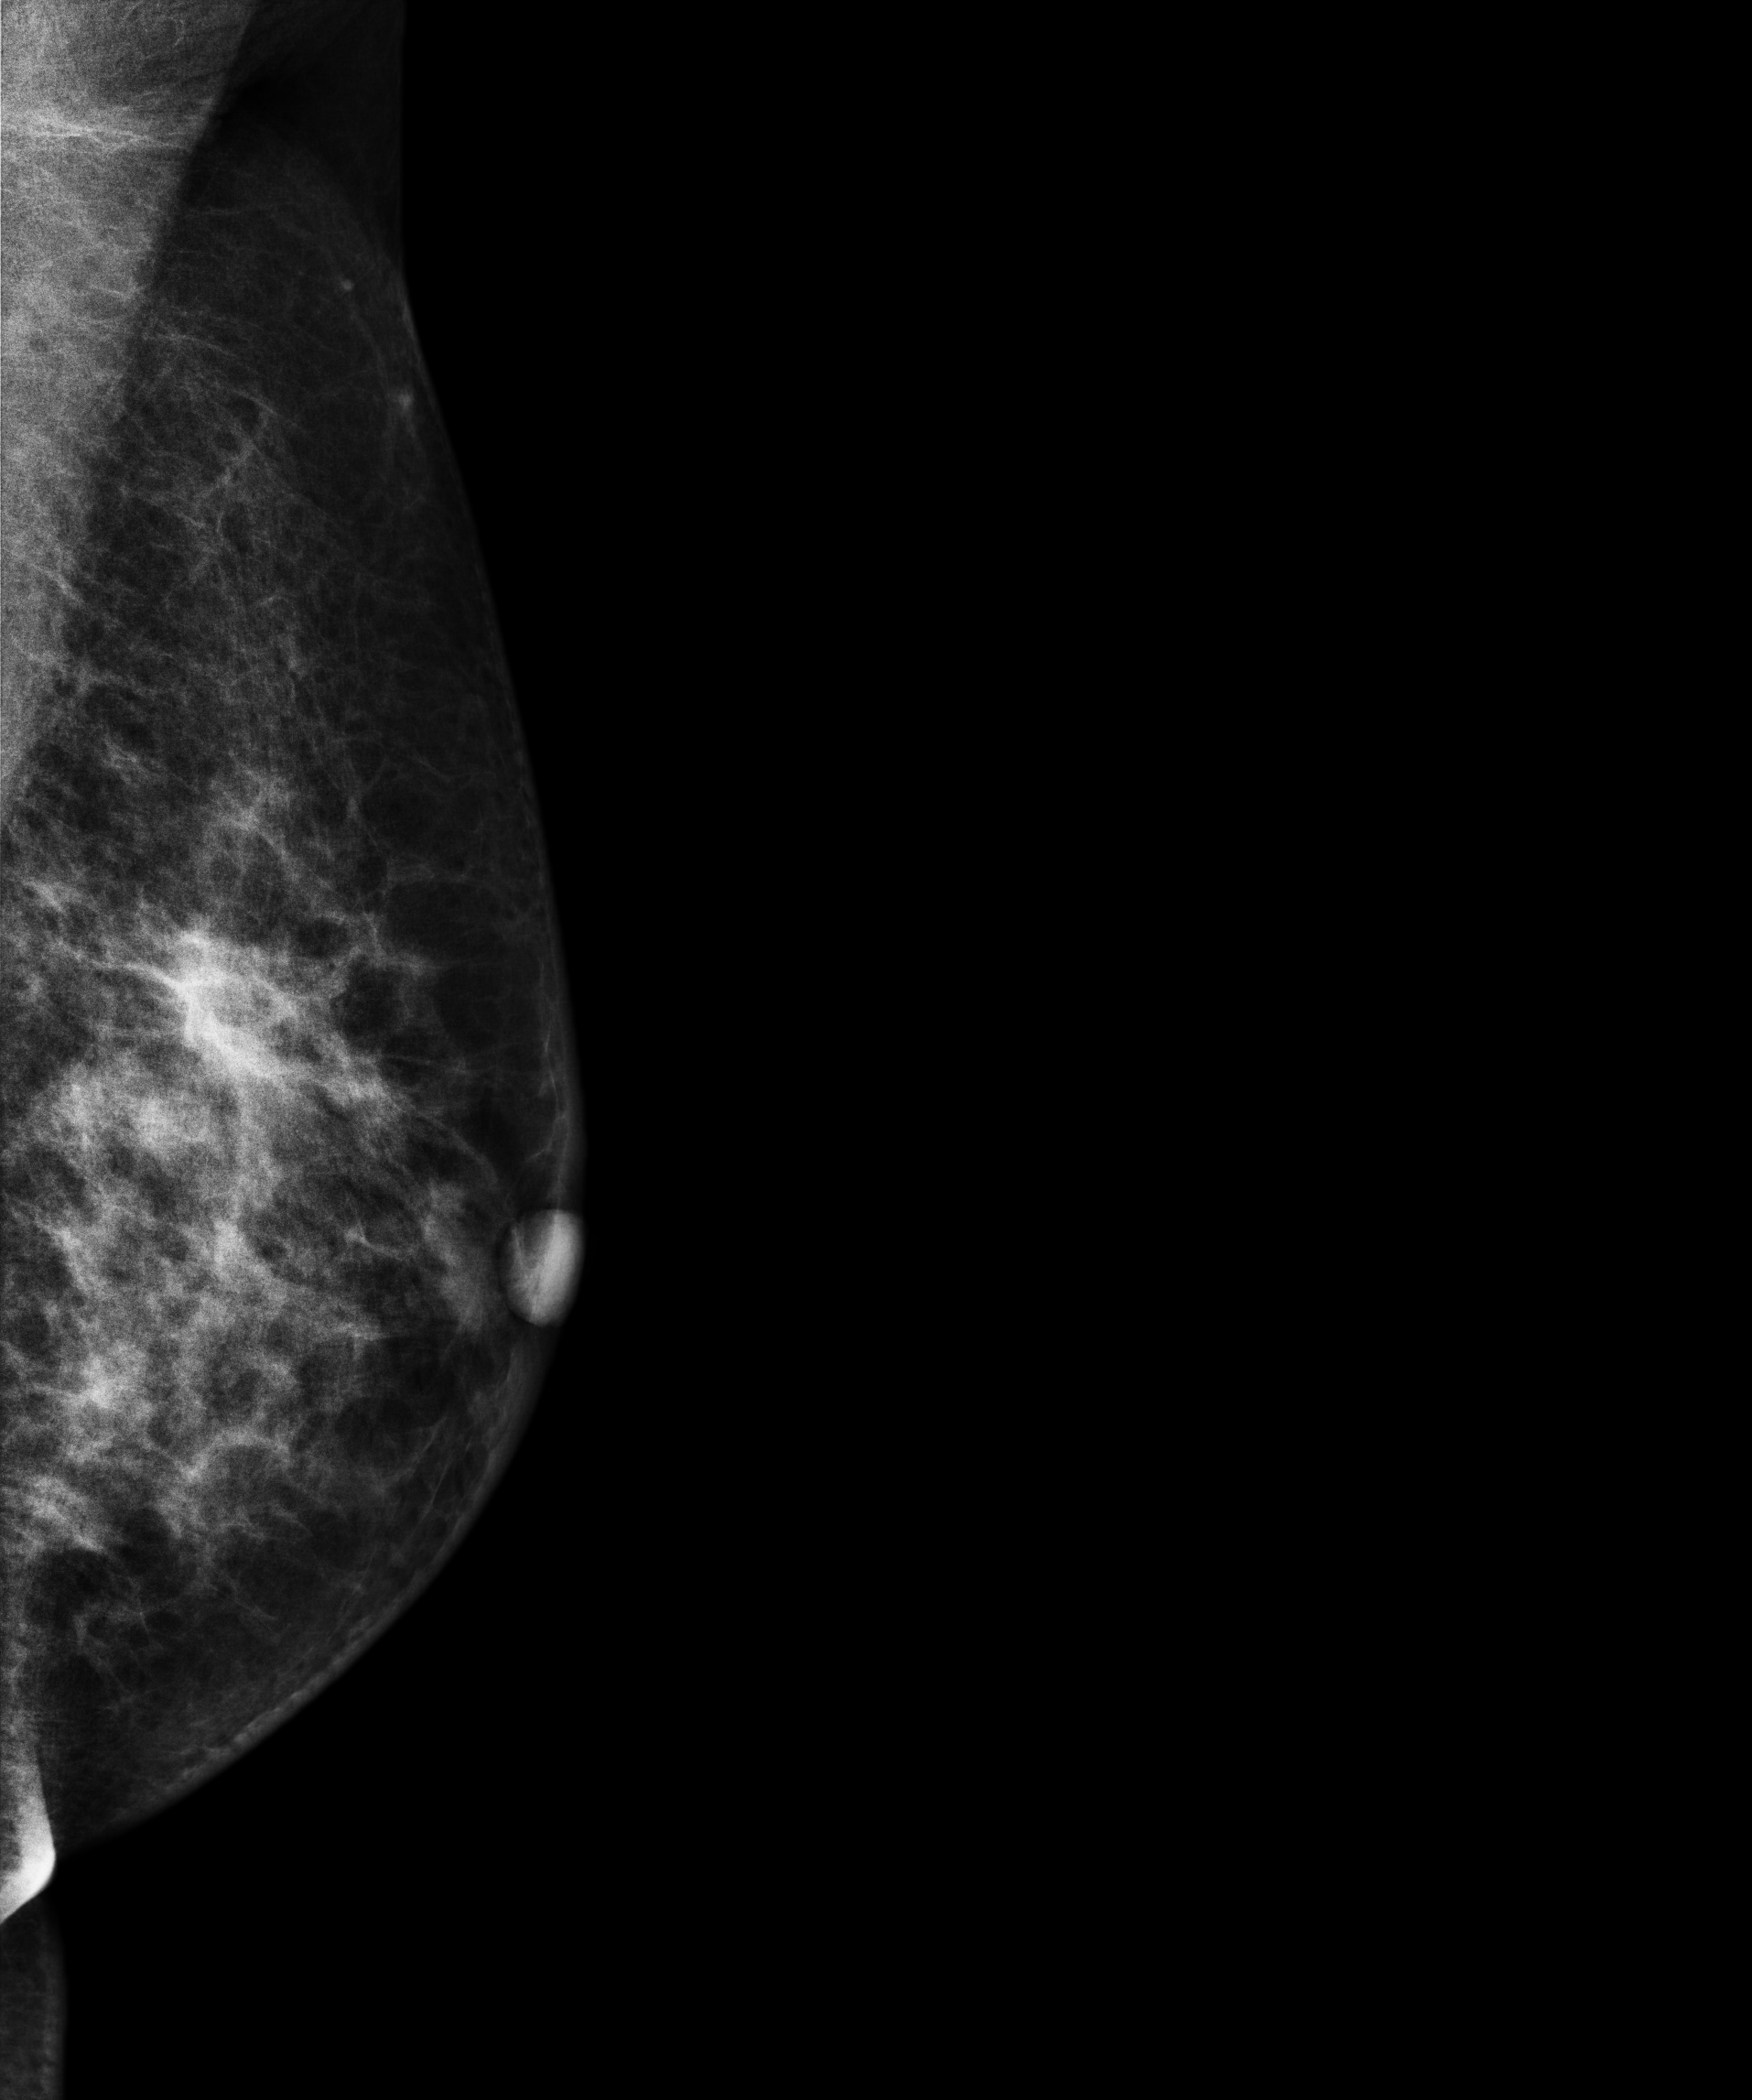
MLO mammogram of the left breast. 42 y/o patient.
This breast has a mass, histologically confirmed malignant. Molecular subtype: luminal B.